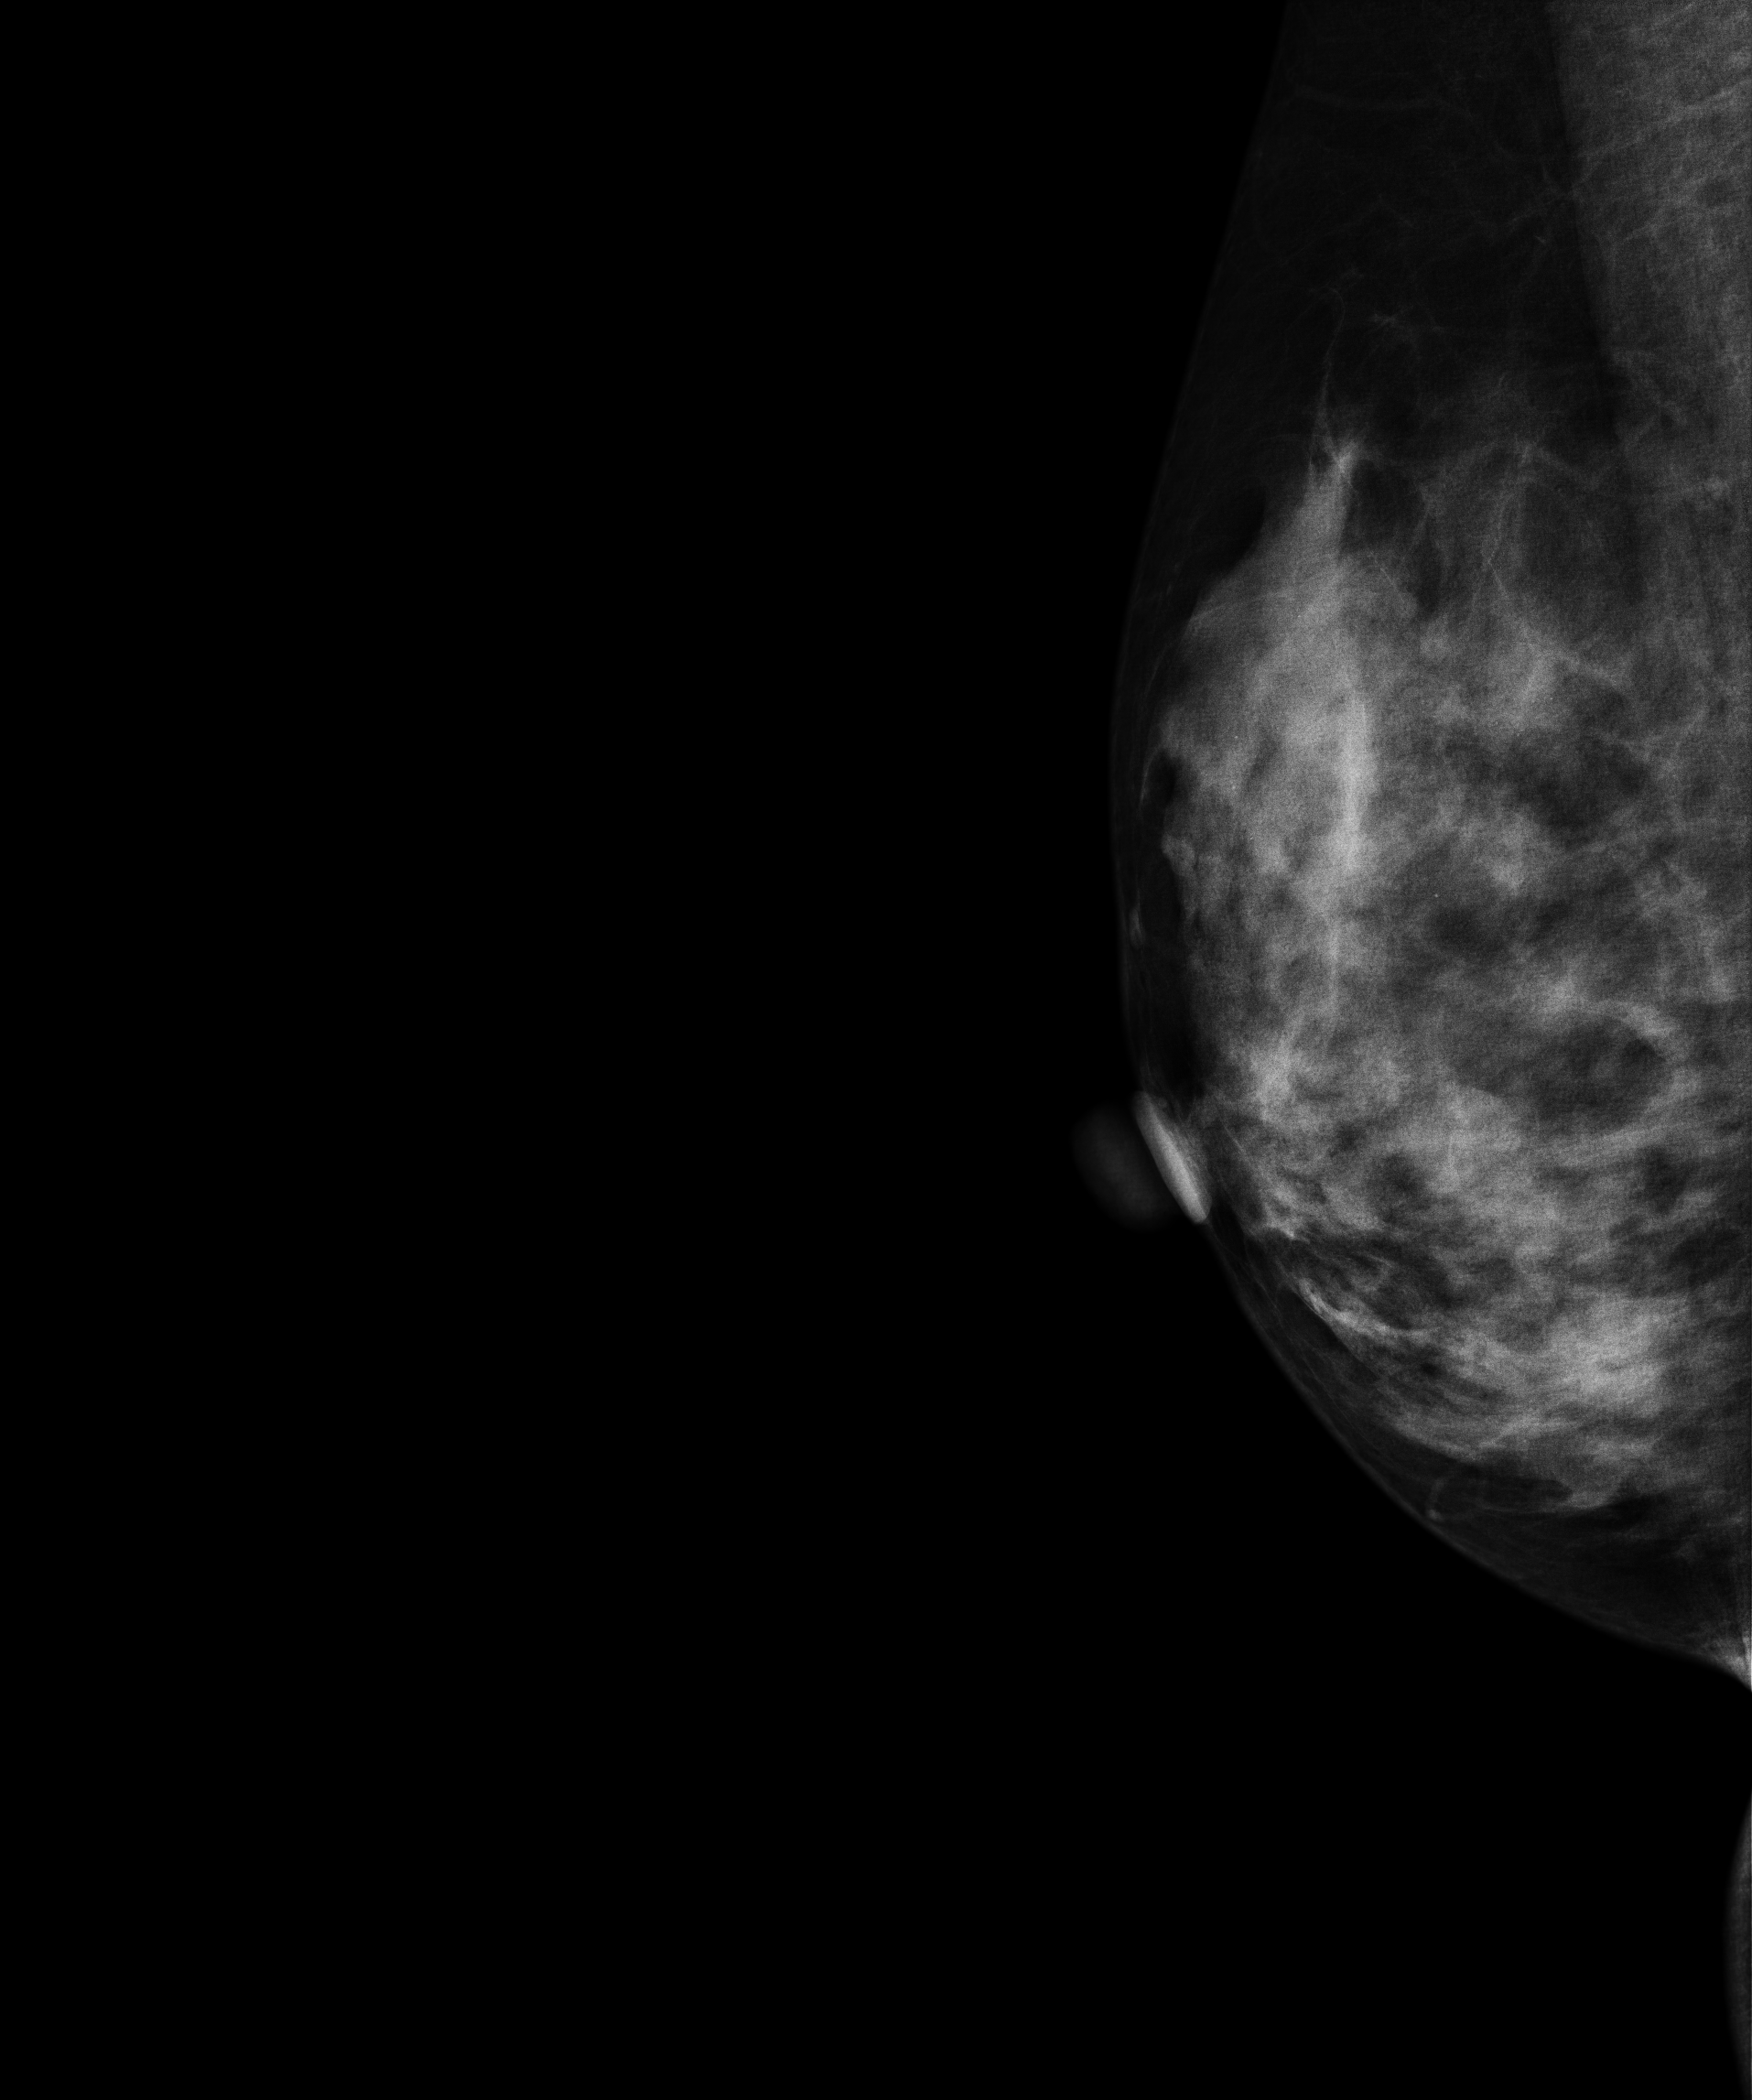
Digital mammography. Right breast, medio-lateral oblique projection. Patient age 38.
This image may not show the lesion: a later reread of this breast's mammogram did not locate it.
This breast has a mass and calcifications, histologically confirmed benign.